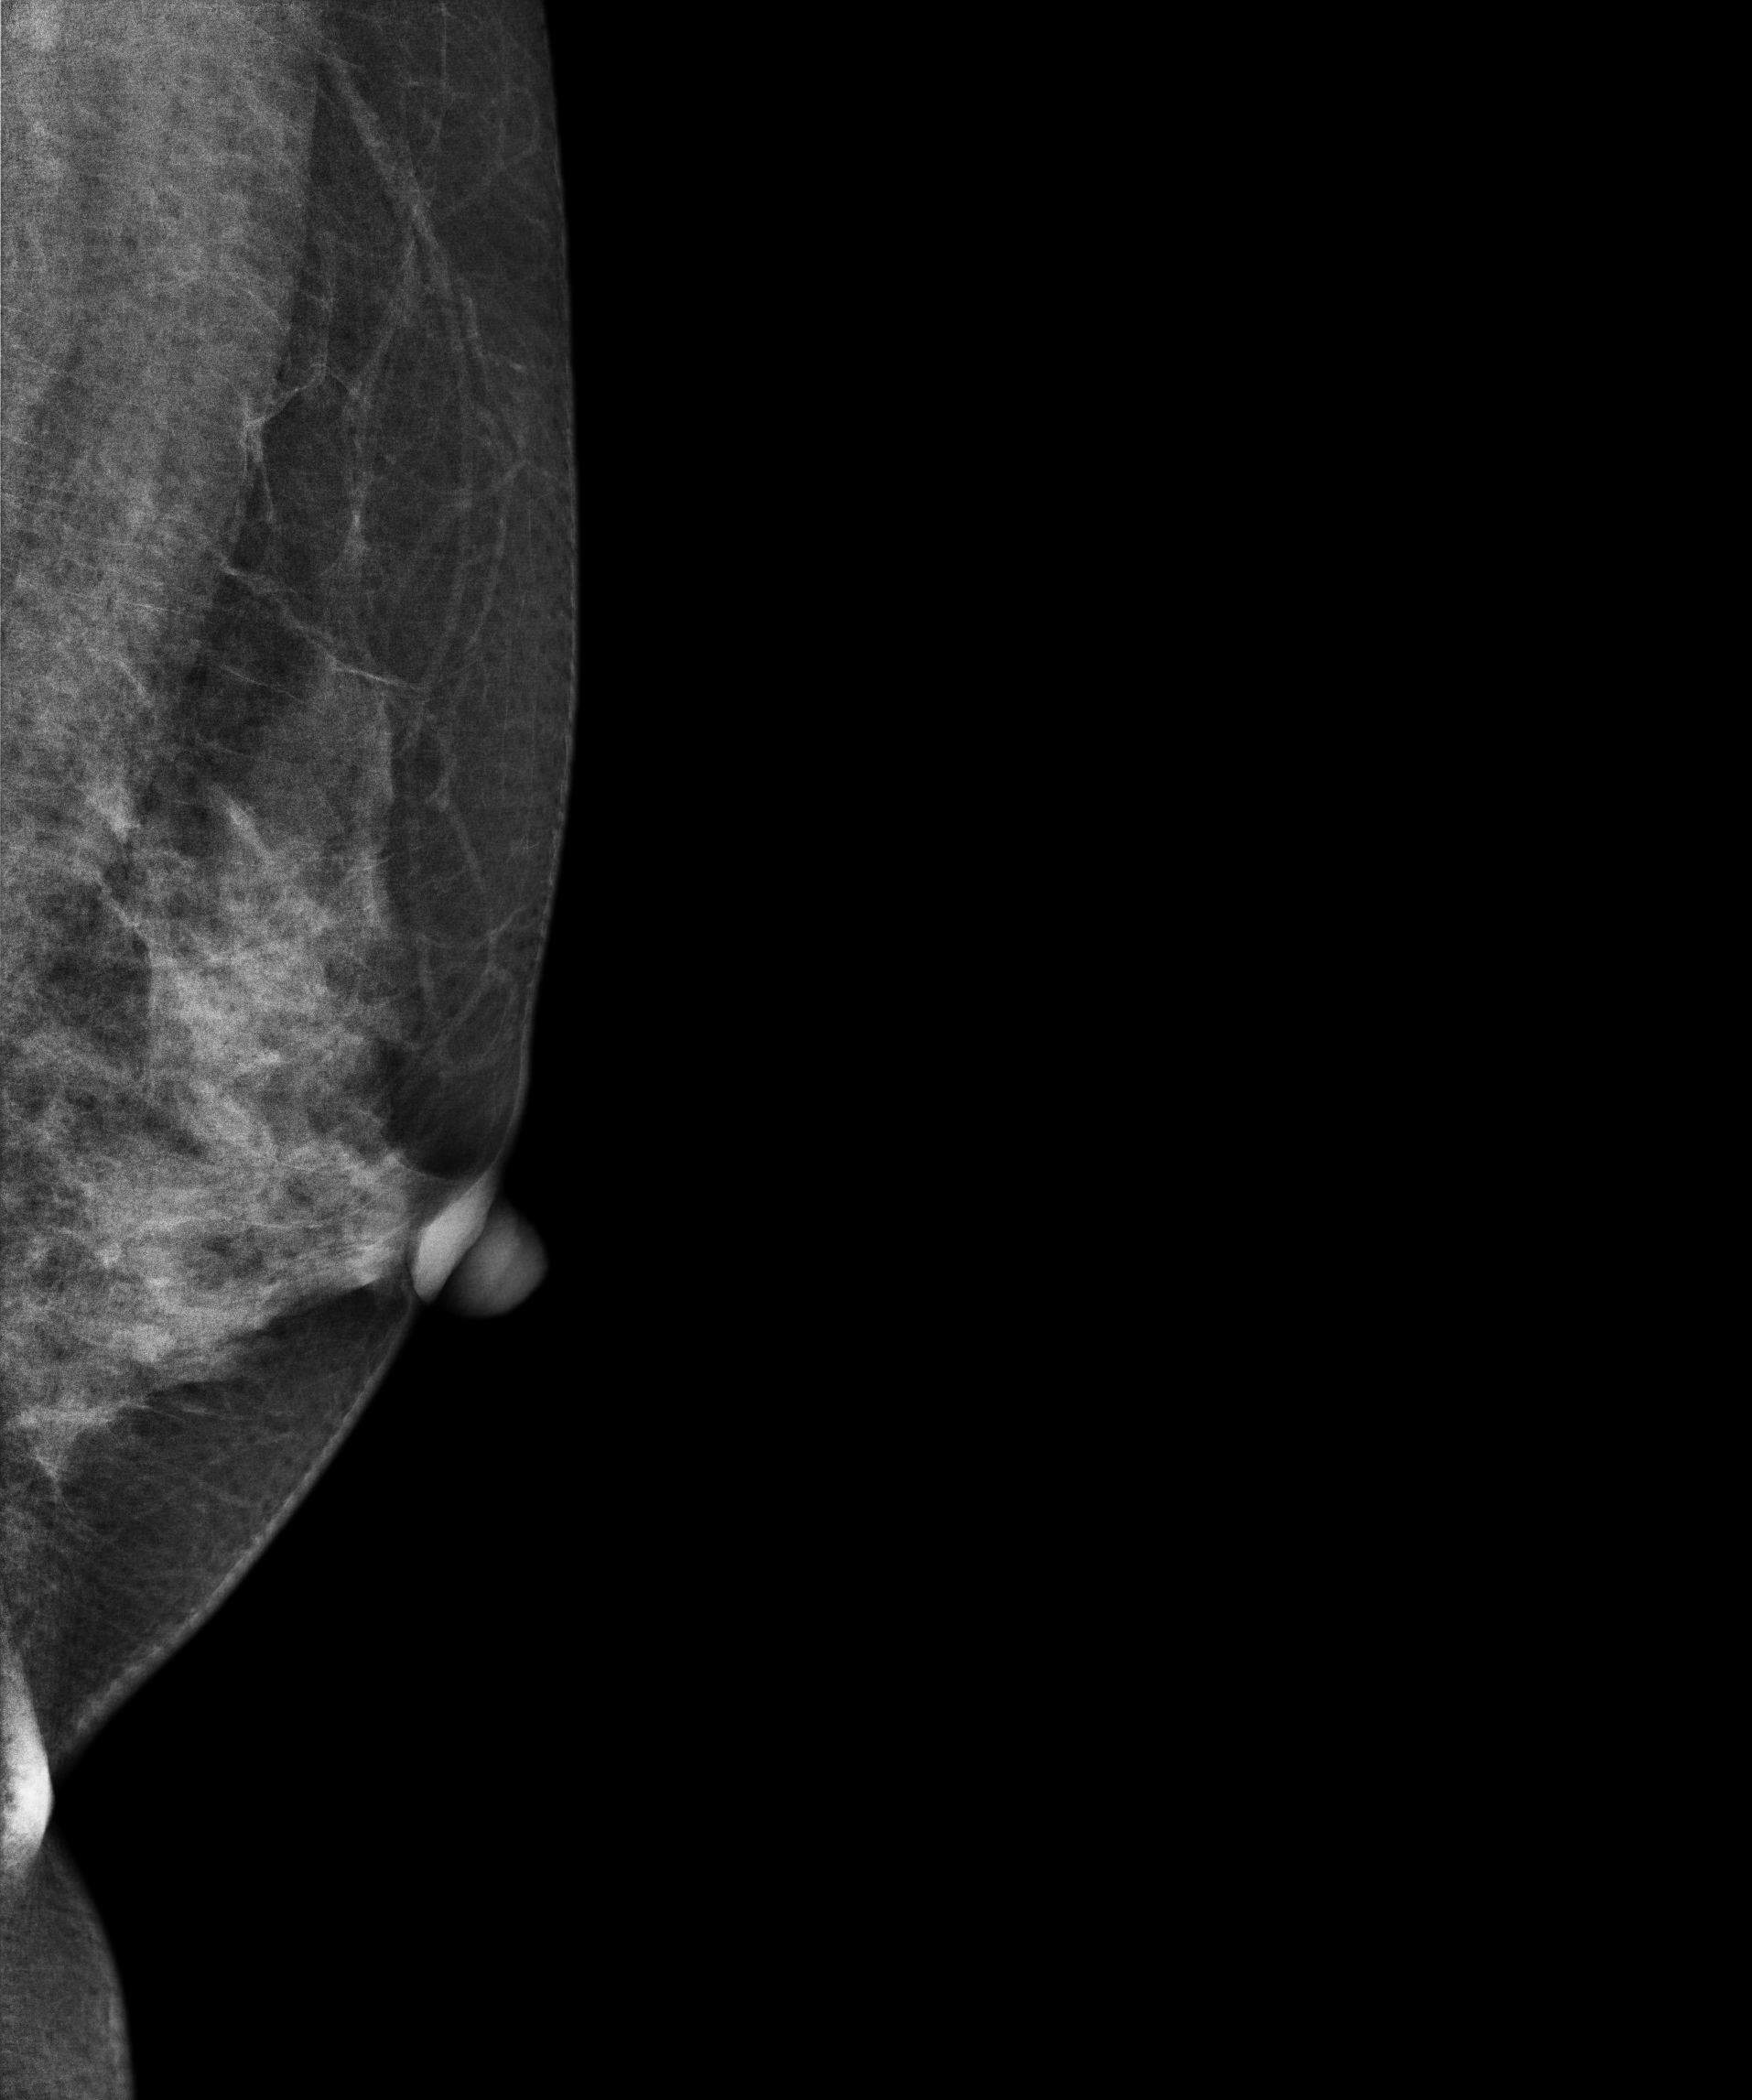
Left-breast mammogram, medio-lateral oblique. Patient age 43.
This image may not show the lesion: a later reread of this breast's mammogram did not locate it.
This breast has a mass, biopsy-proven benign.